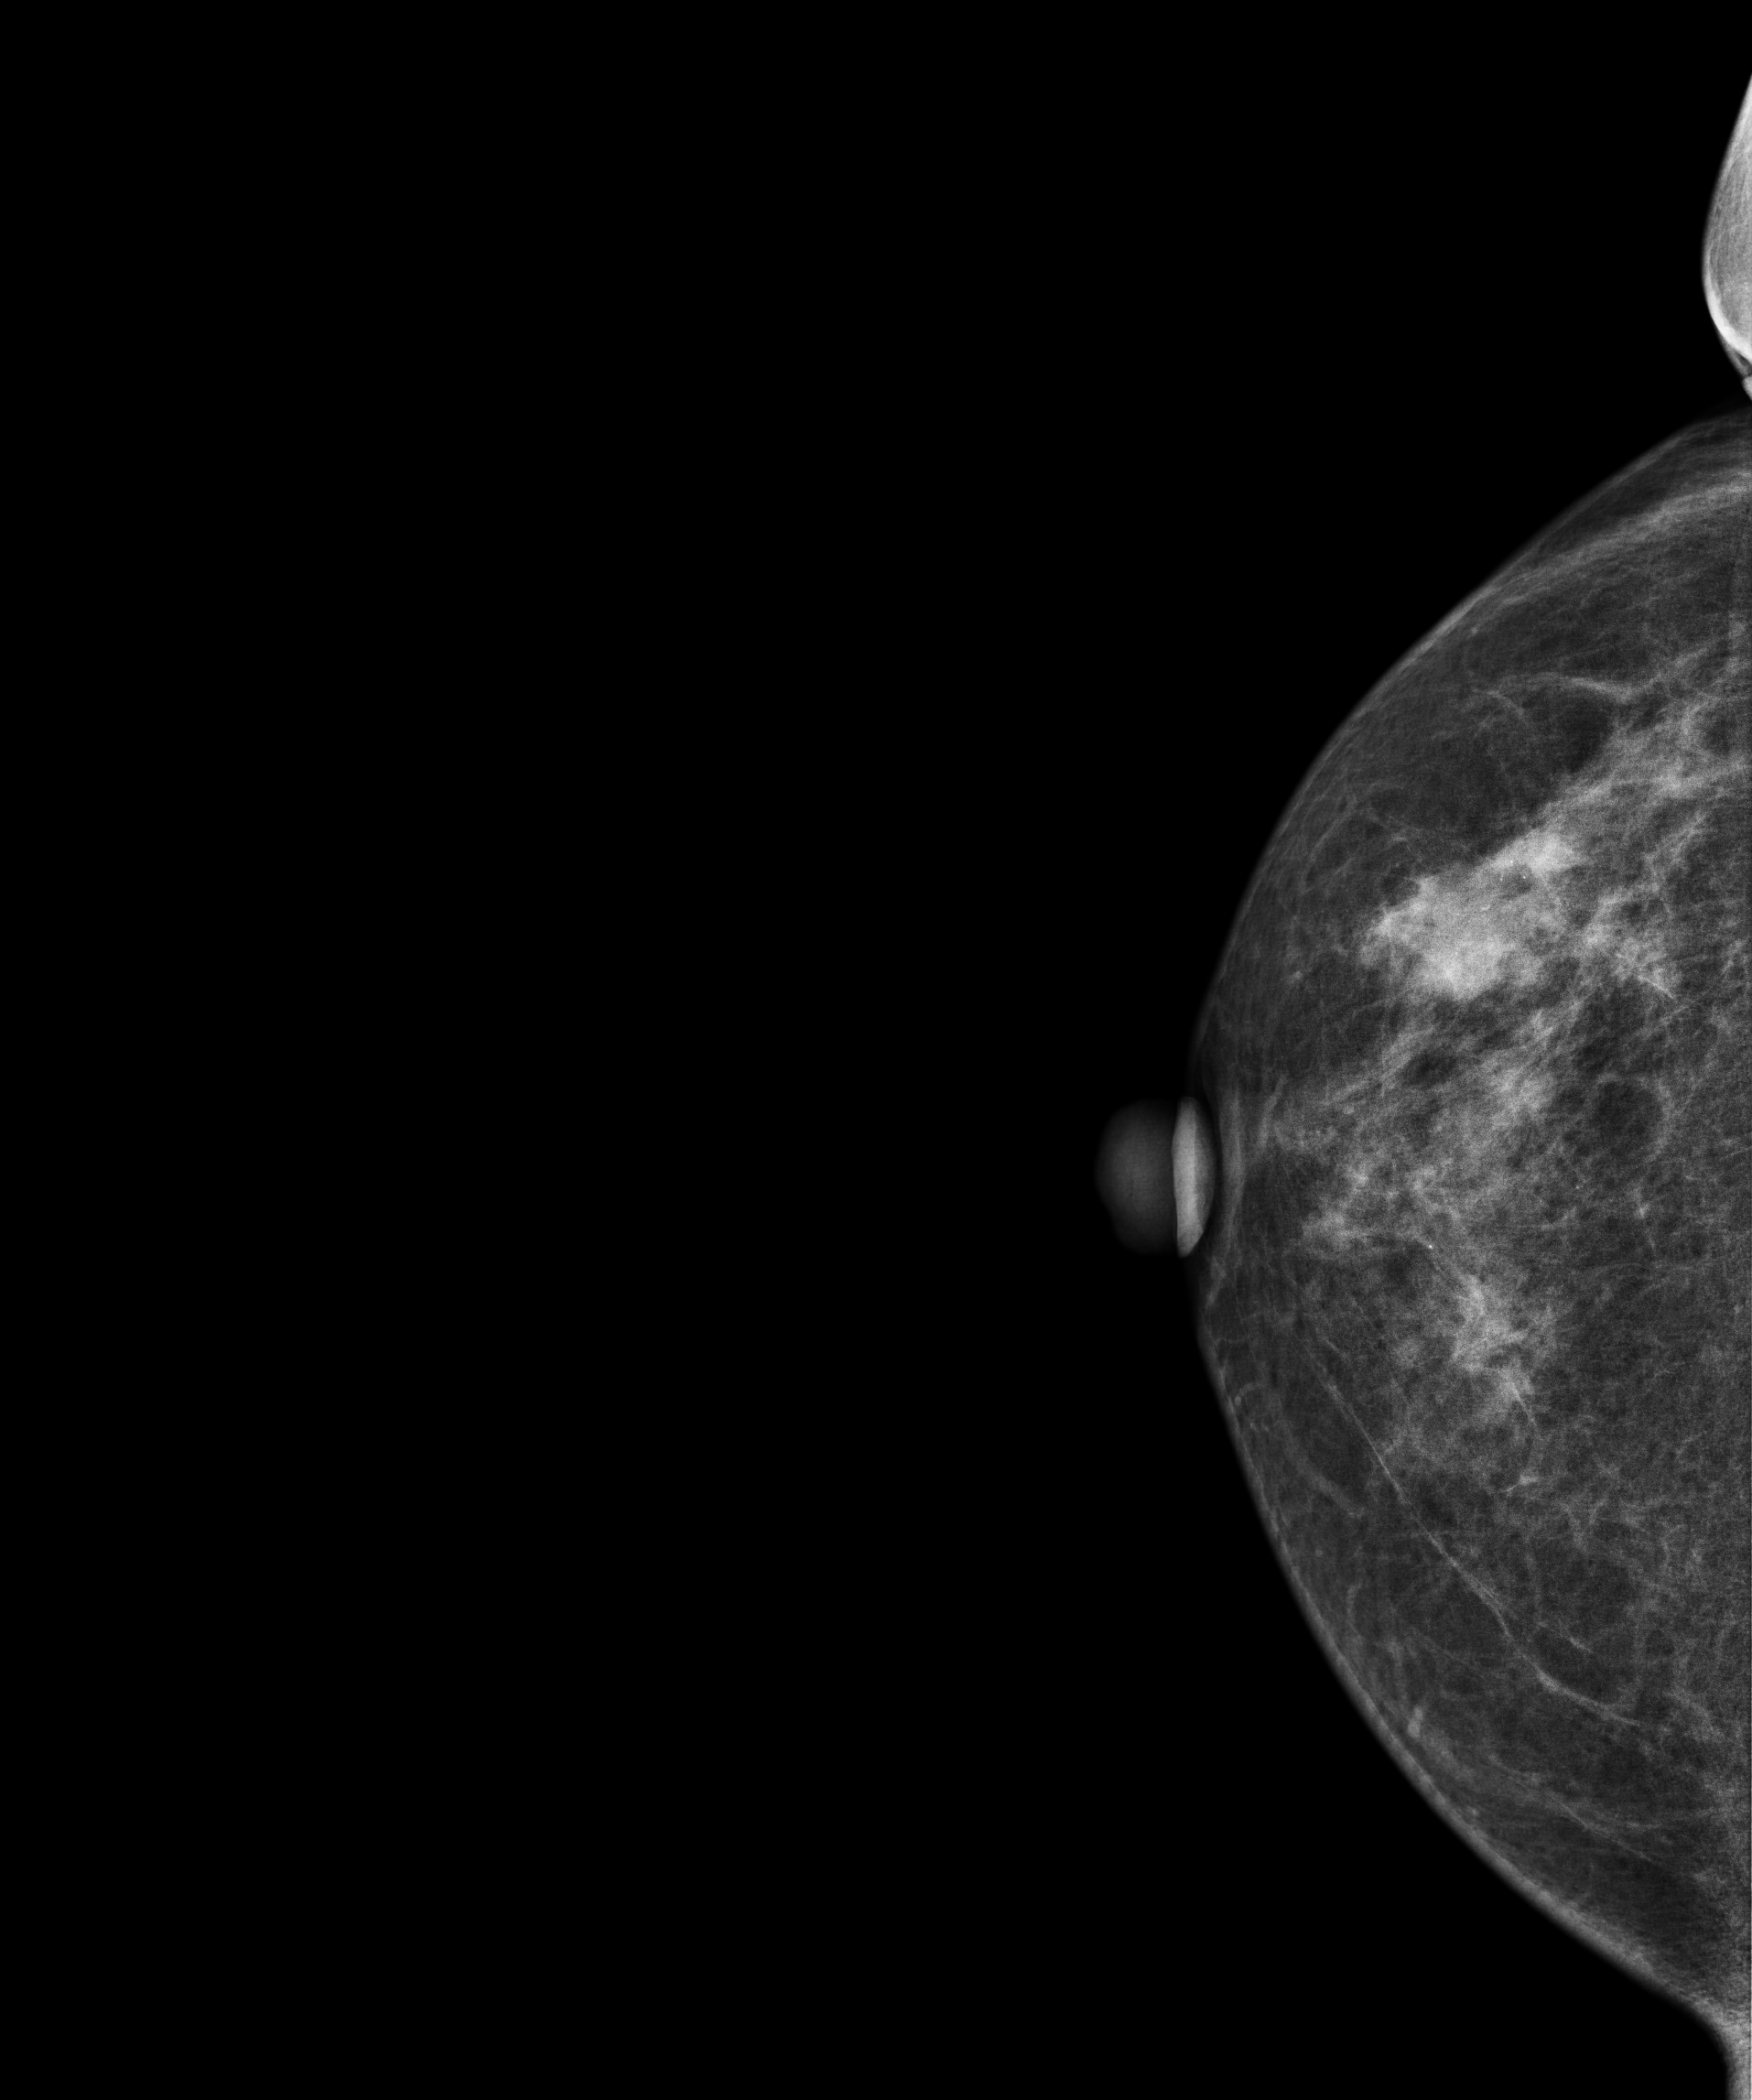
Mammogram — right cranio-caudal. Patient age 58.
This breast has a mass and calcifications, histologically confirmed malignant. Molecular subtype: luminal B.